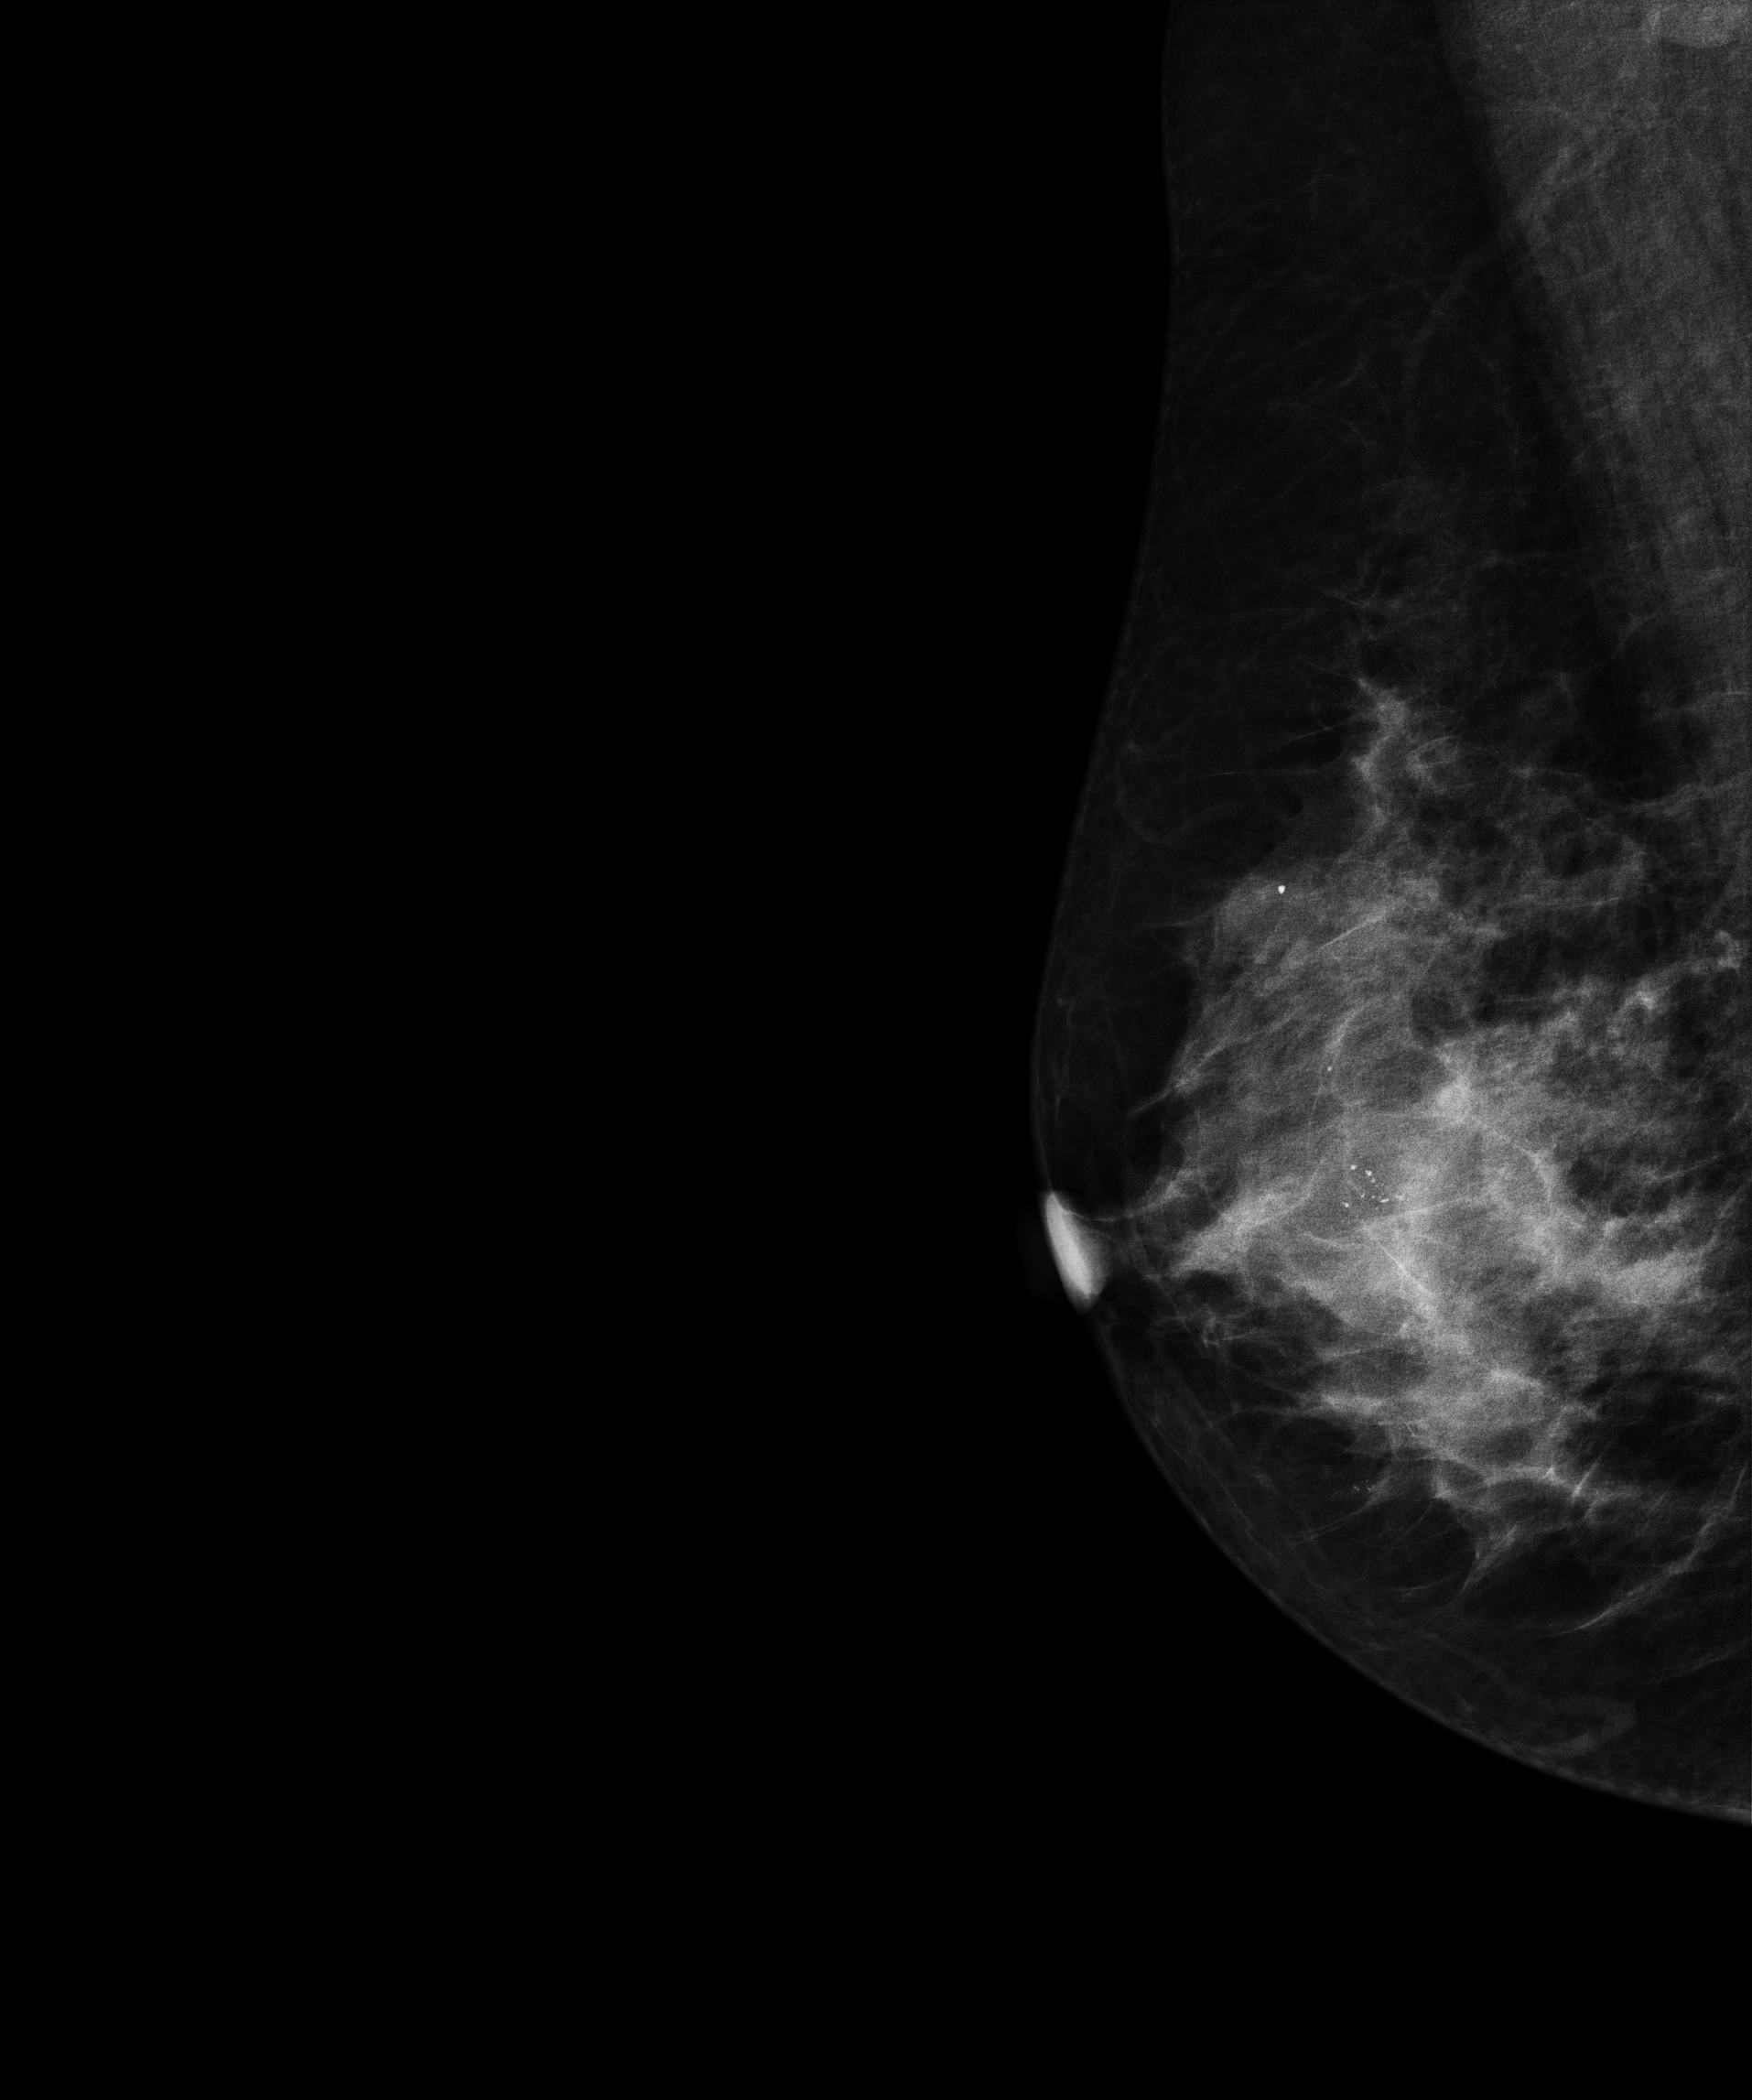
Mammogram — right medio-lateral oblique. 52 y/o patient.
This breast has calcifications, histologically confirmed malignant.